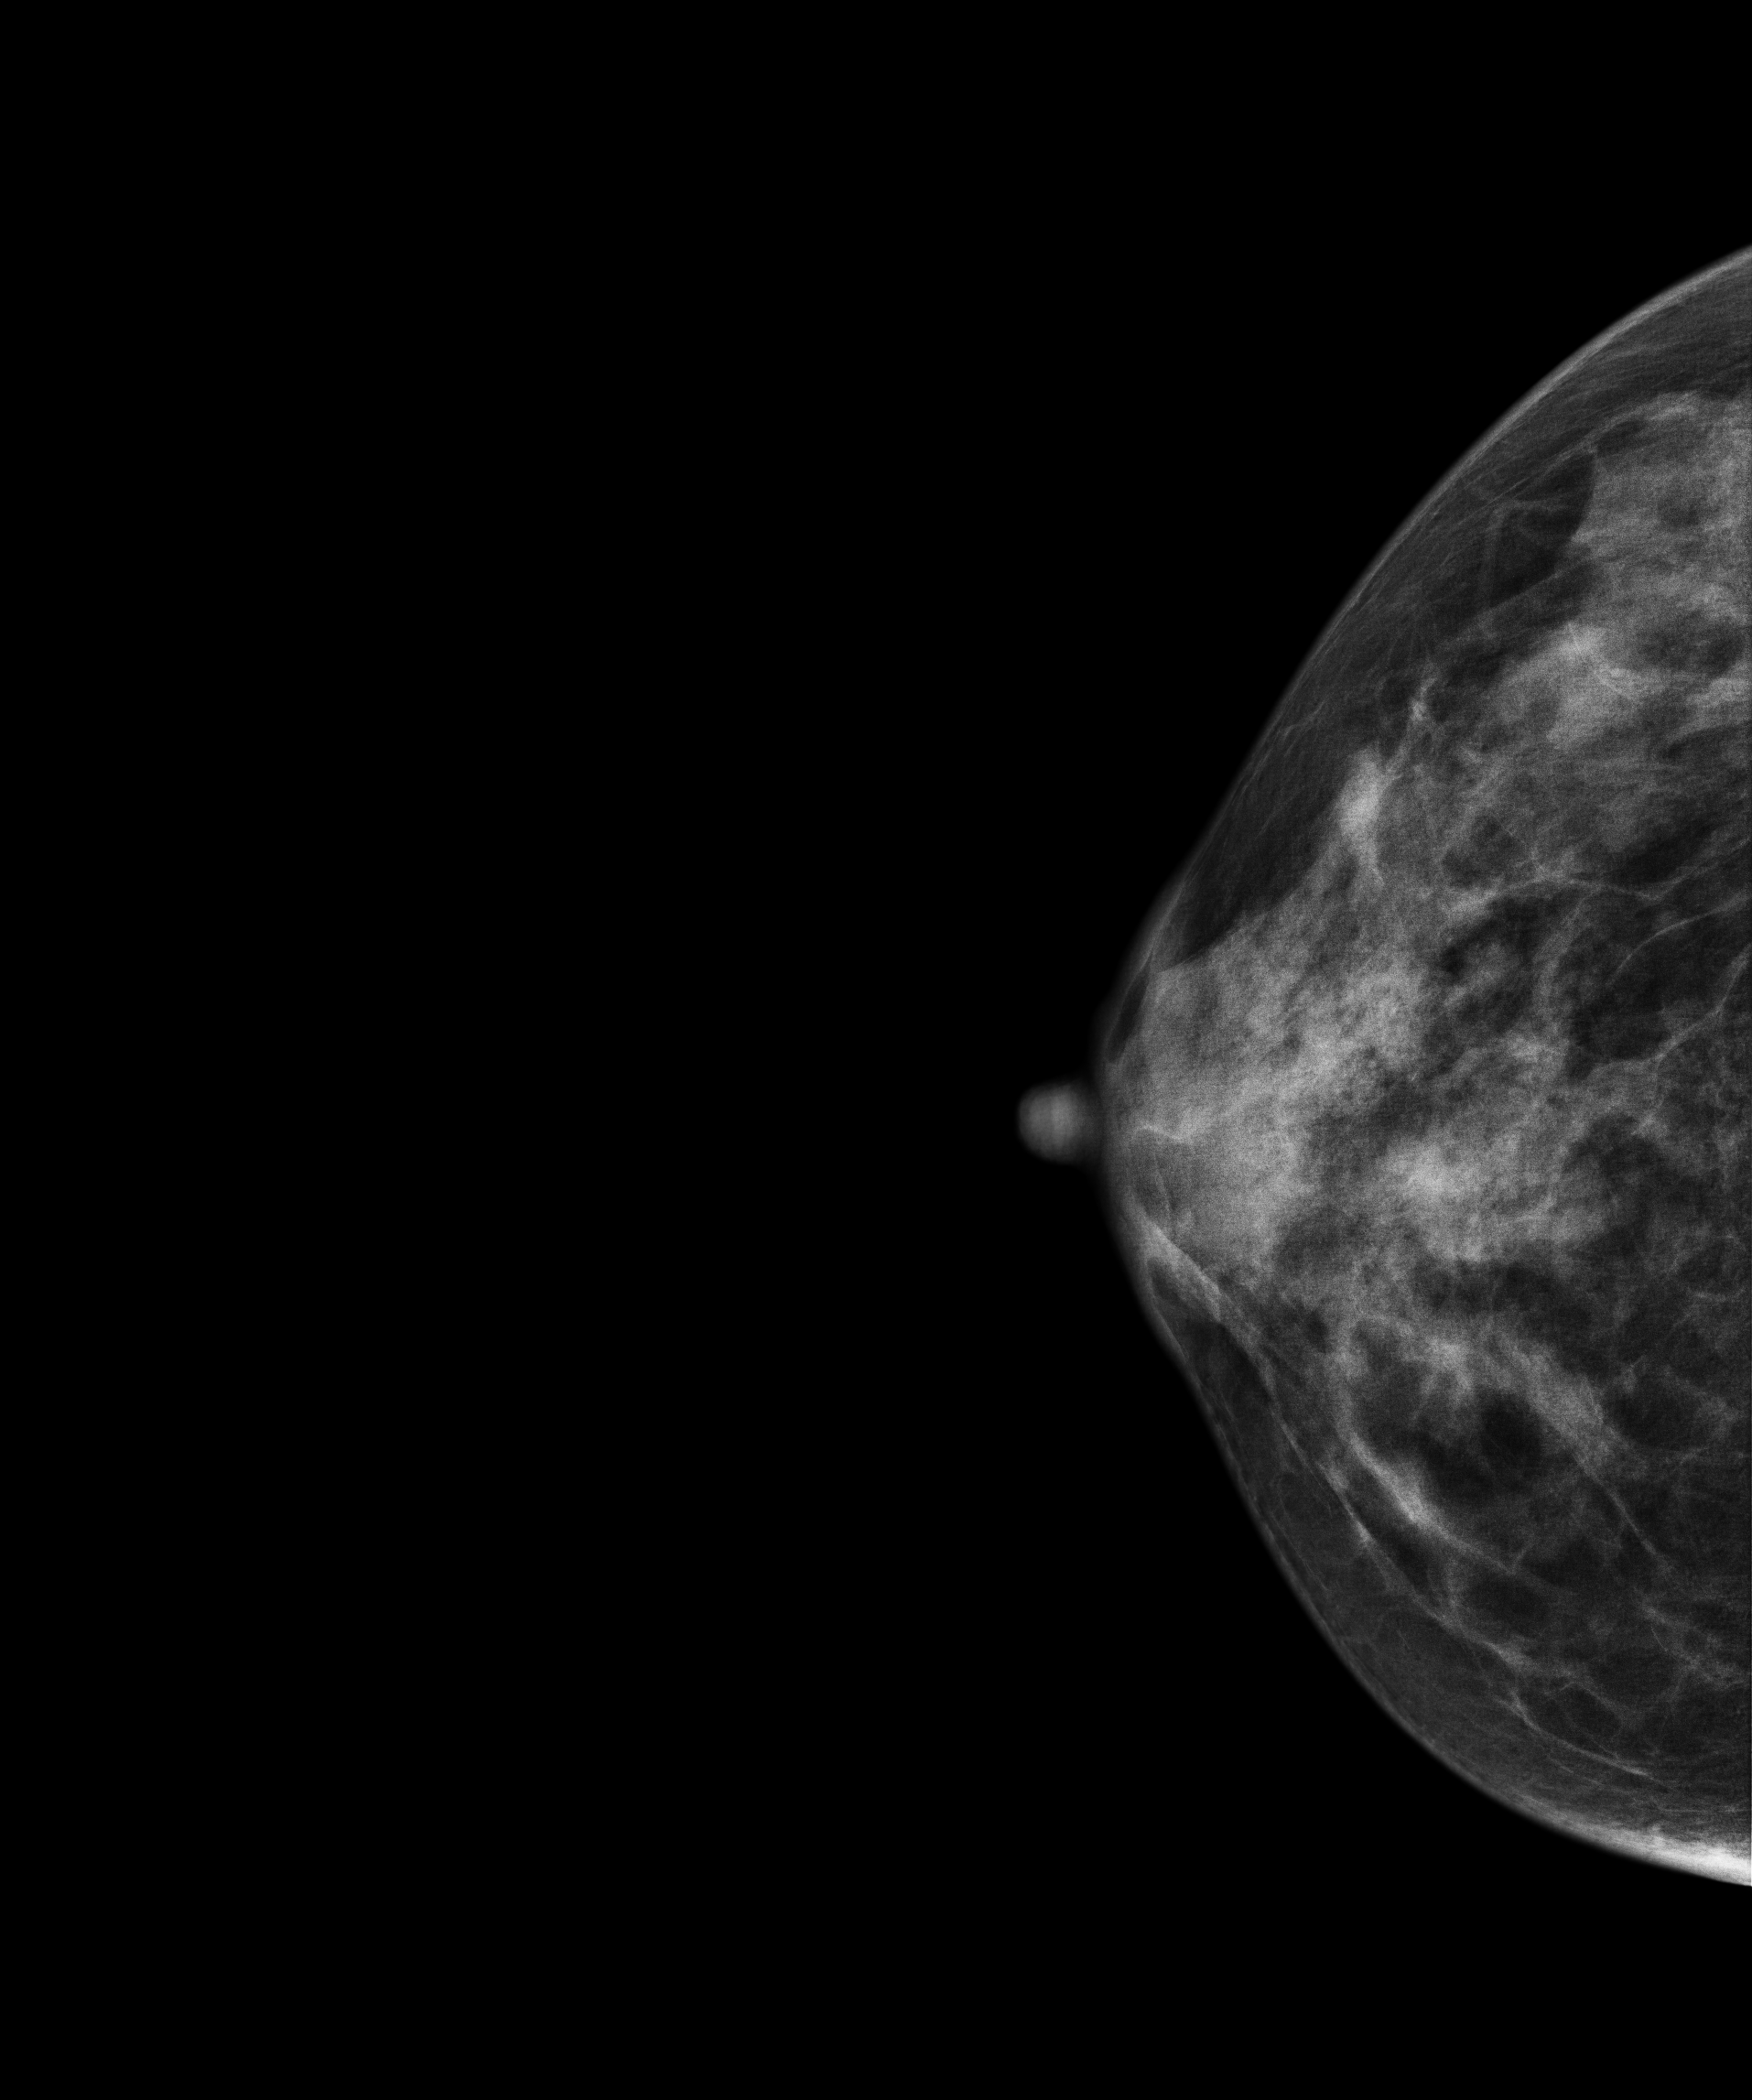
CC mammogram of the right breast. 50 y/o patient.
Contralateral breast — no documented abnormality on this side.